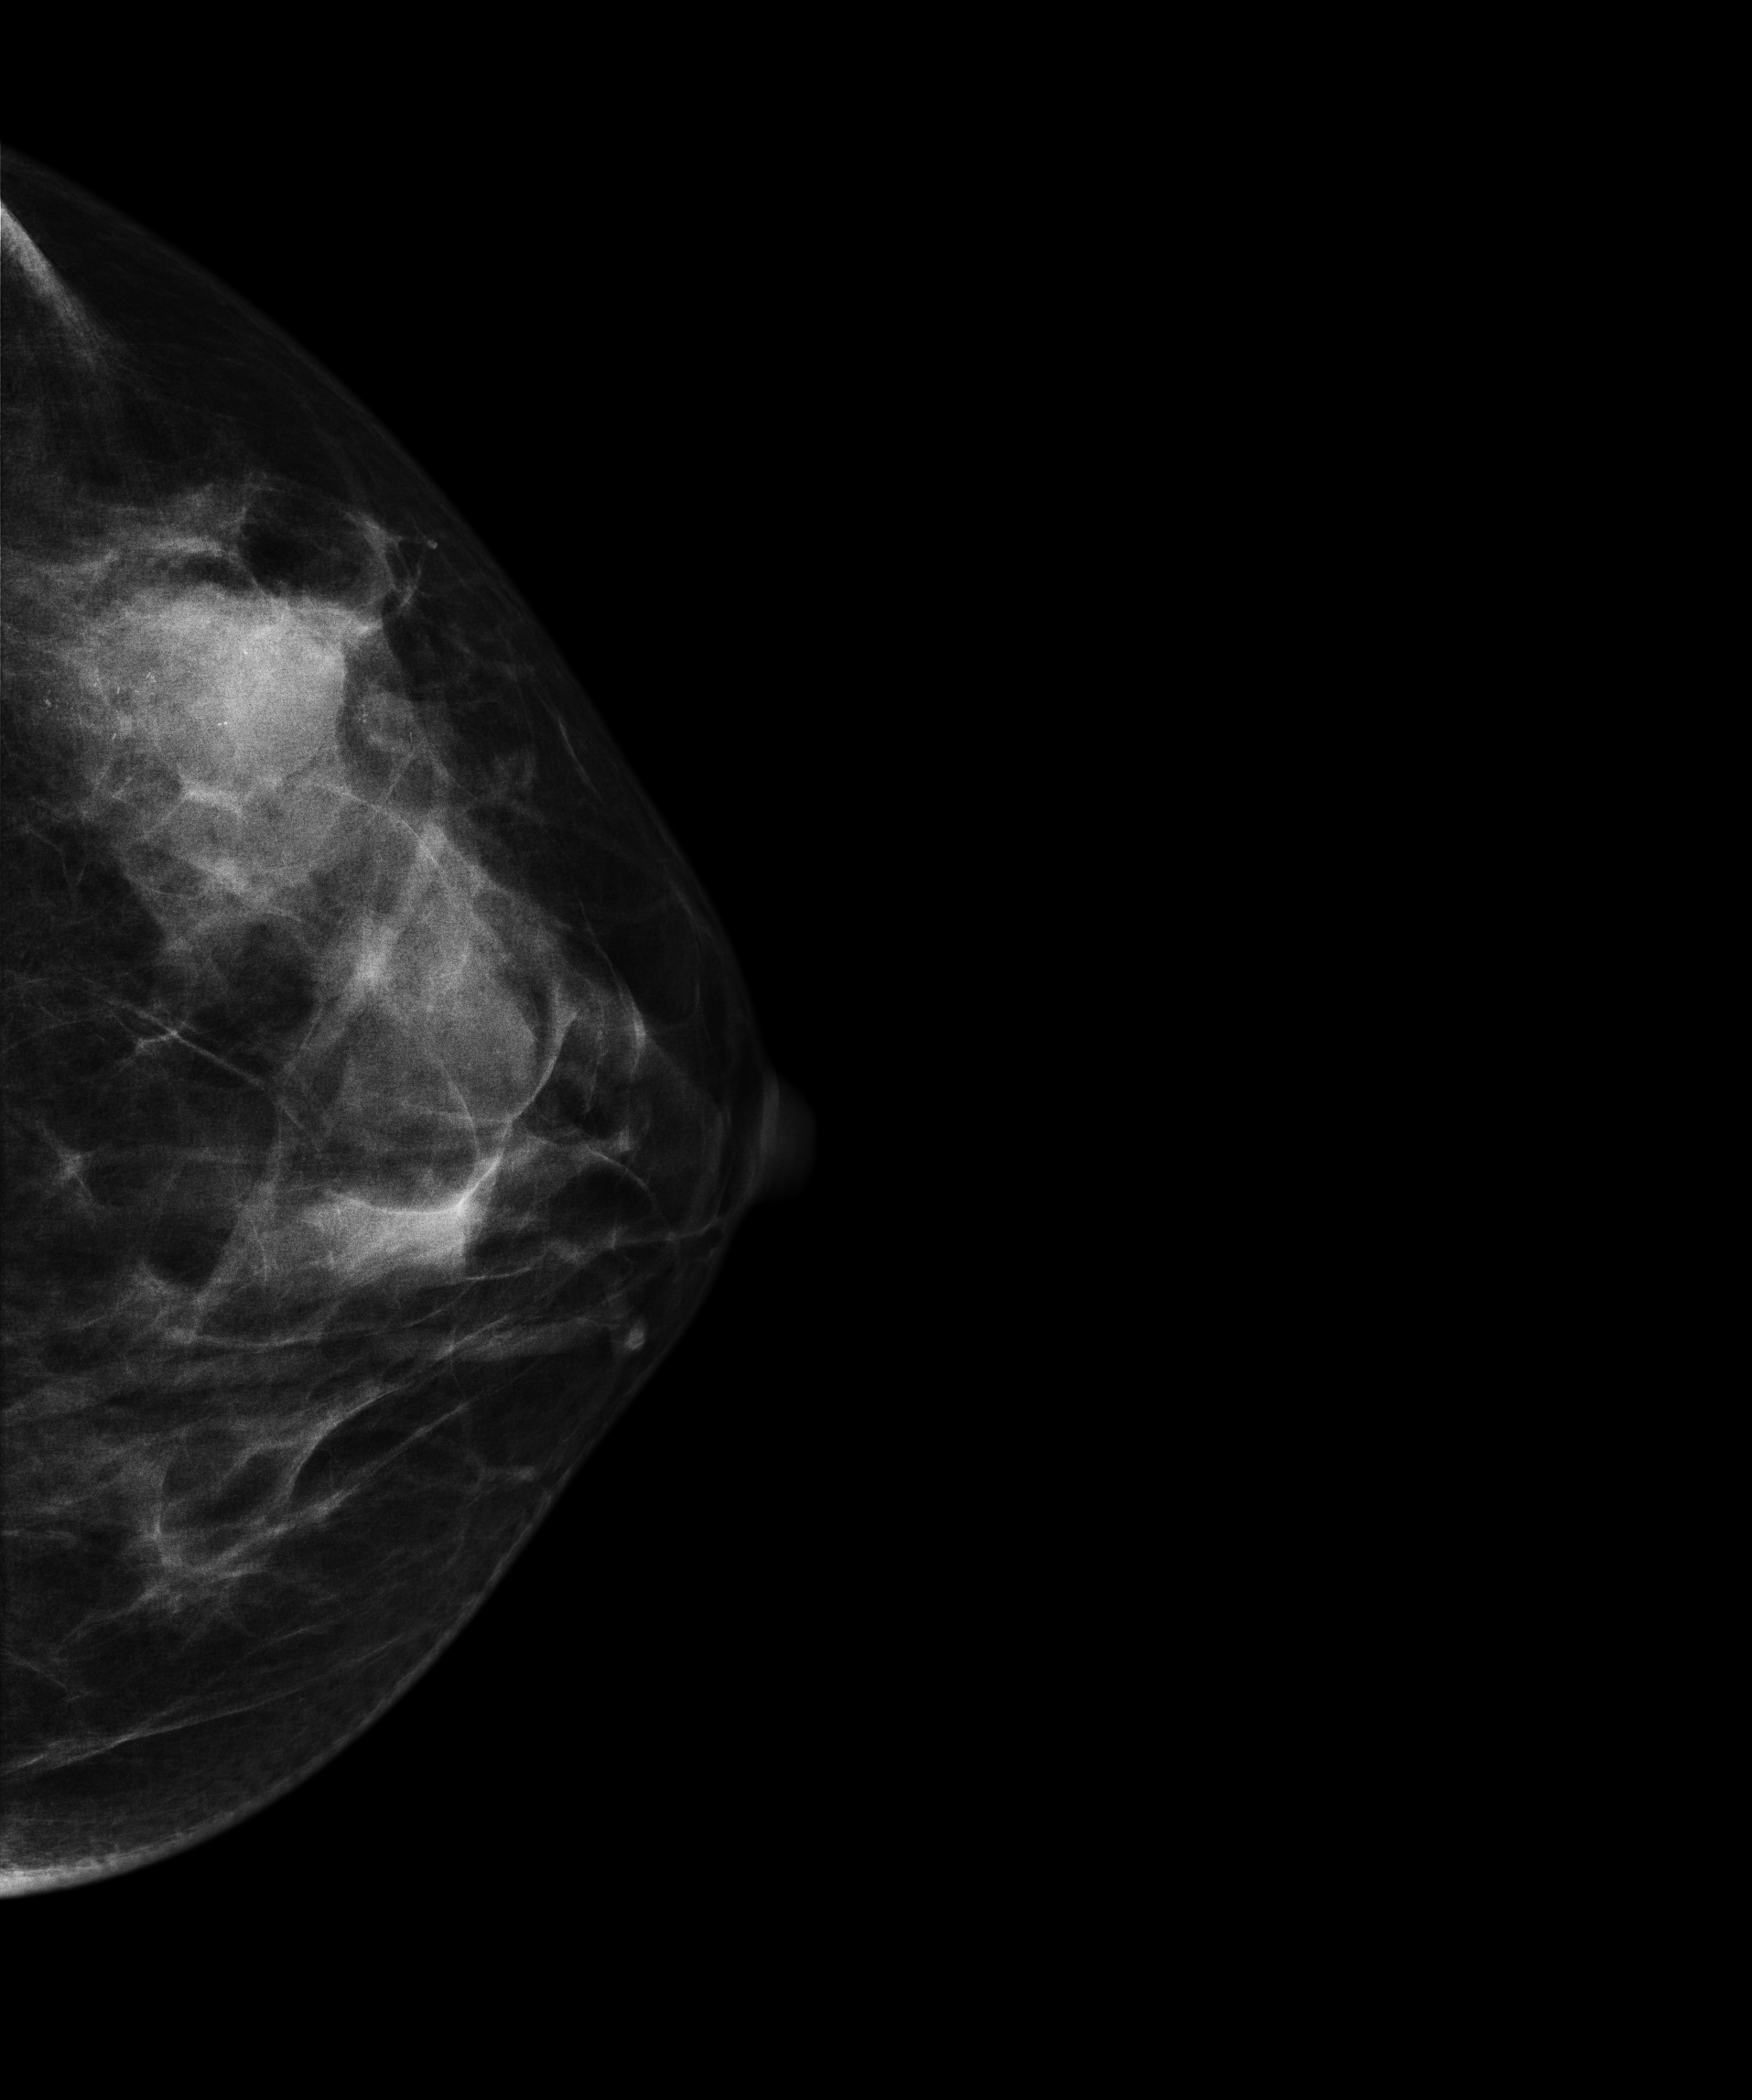
Mammogram — left CC. 52-year-old patient.
This breast has a mass and calcifications, histologically confirmed malignant. Molecular subtype: luminal B.